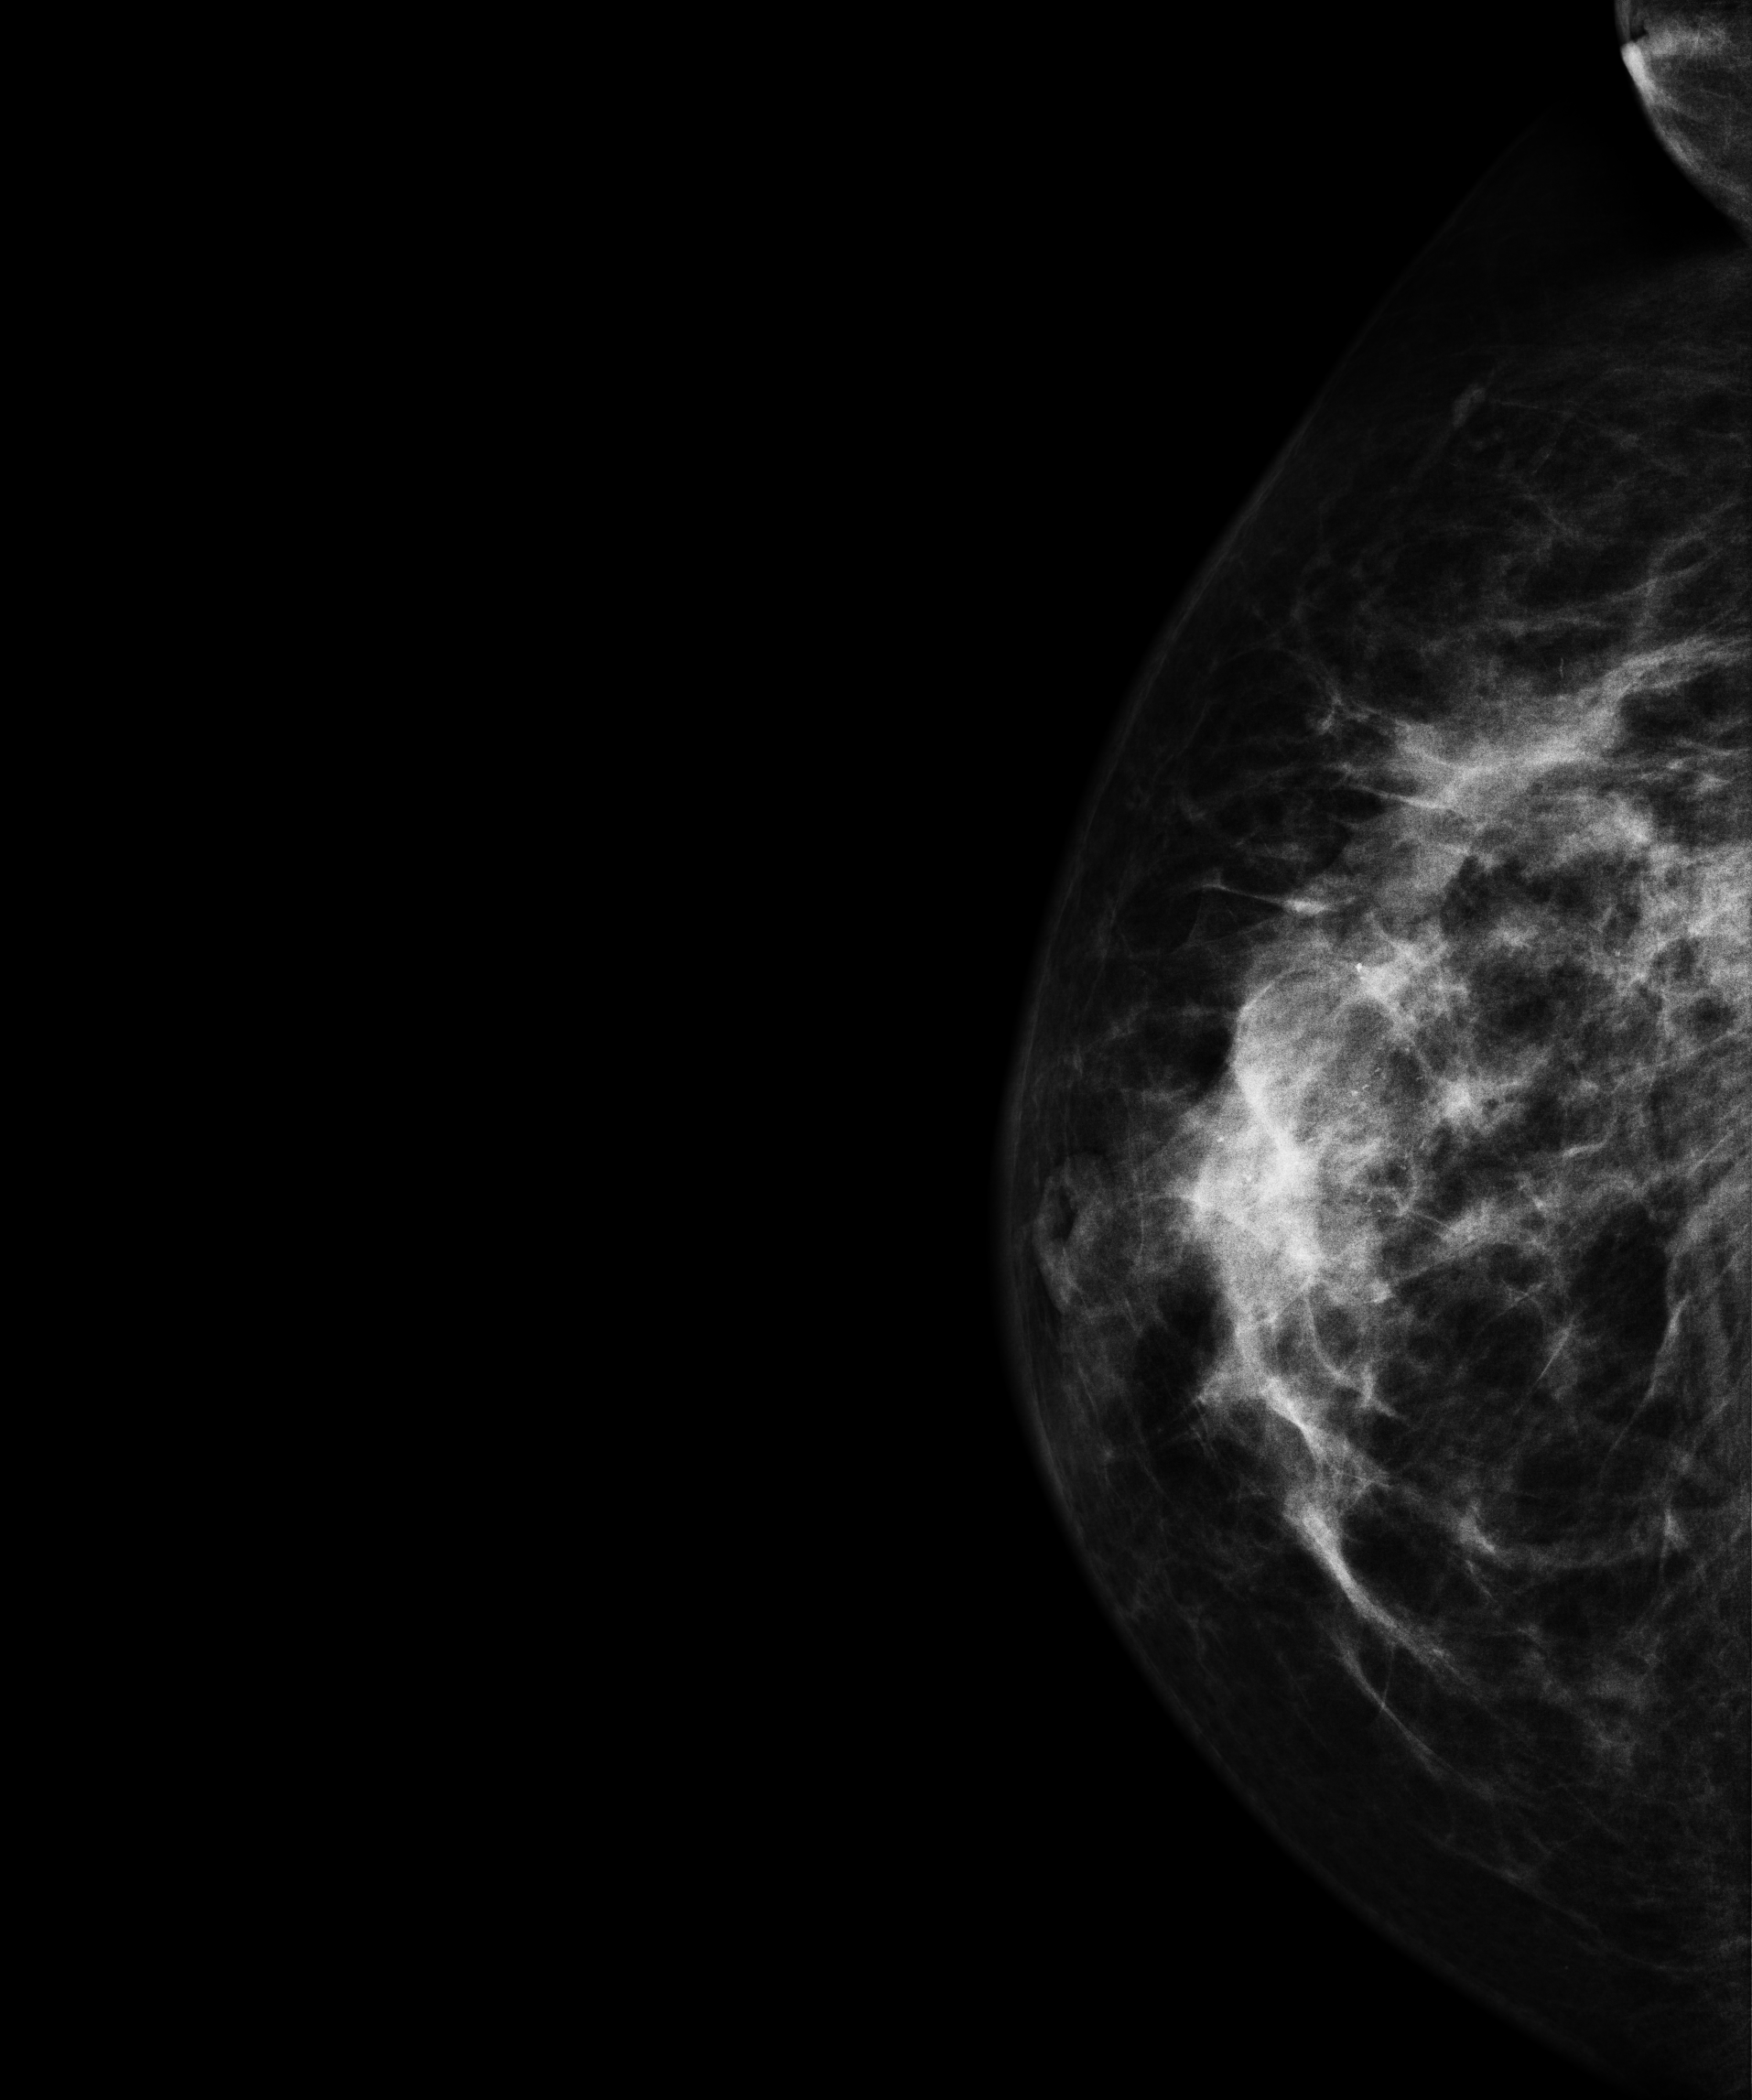
Mammogram, right breast, CC view. 56-year-old patient.
This breast has a mass and calcifications, histologically confirmed malignant.